Digital mammography. Left breast, CC projection. 36-year-old patient.
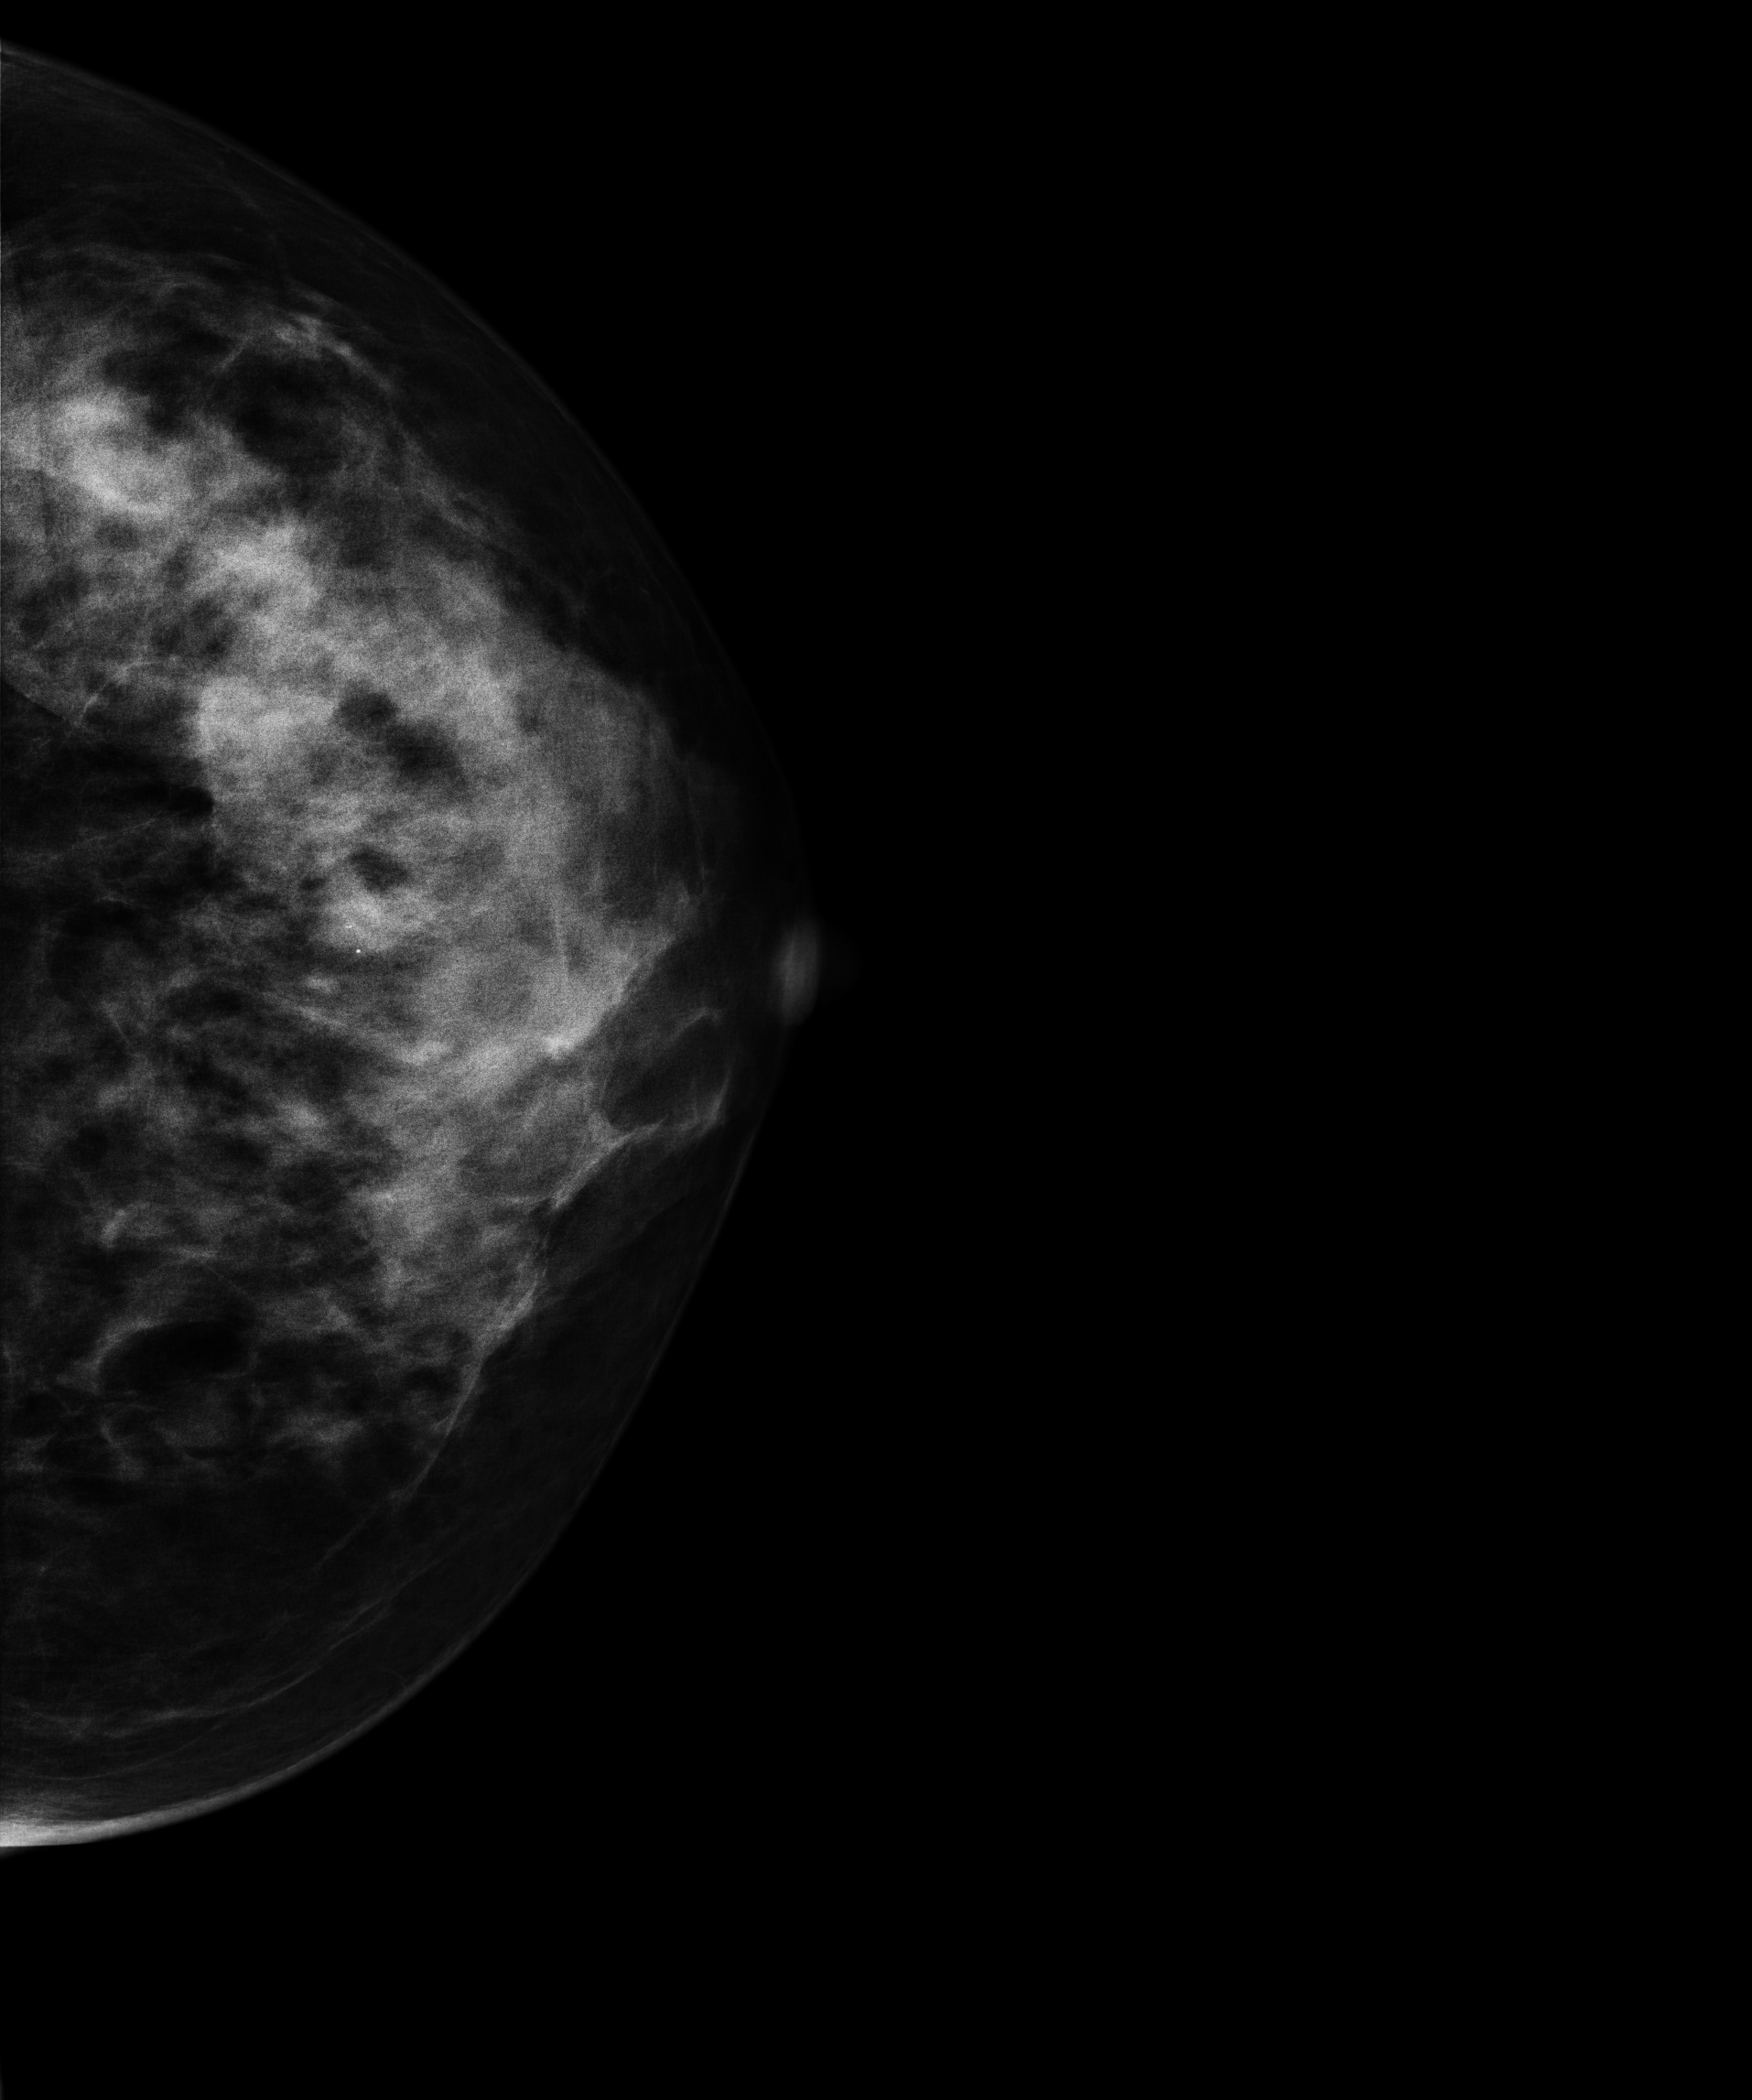
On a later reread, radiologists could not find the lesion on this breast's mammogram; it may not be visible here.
This breast has a mass and calcifications, biopsy-confirmed benign.